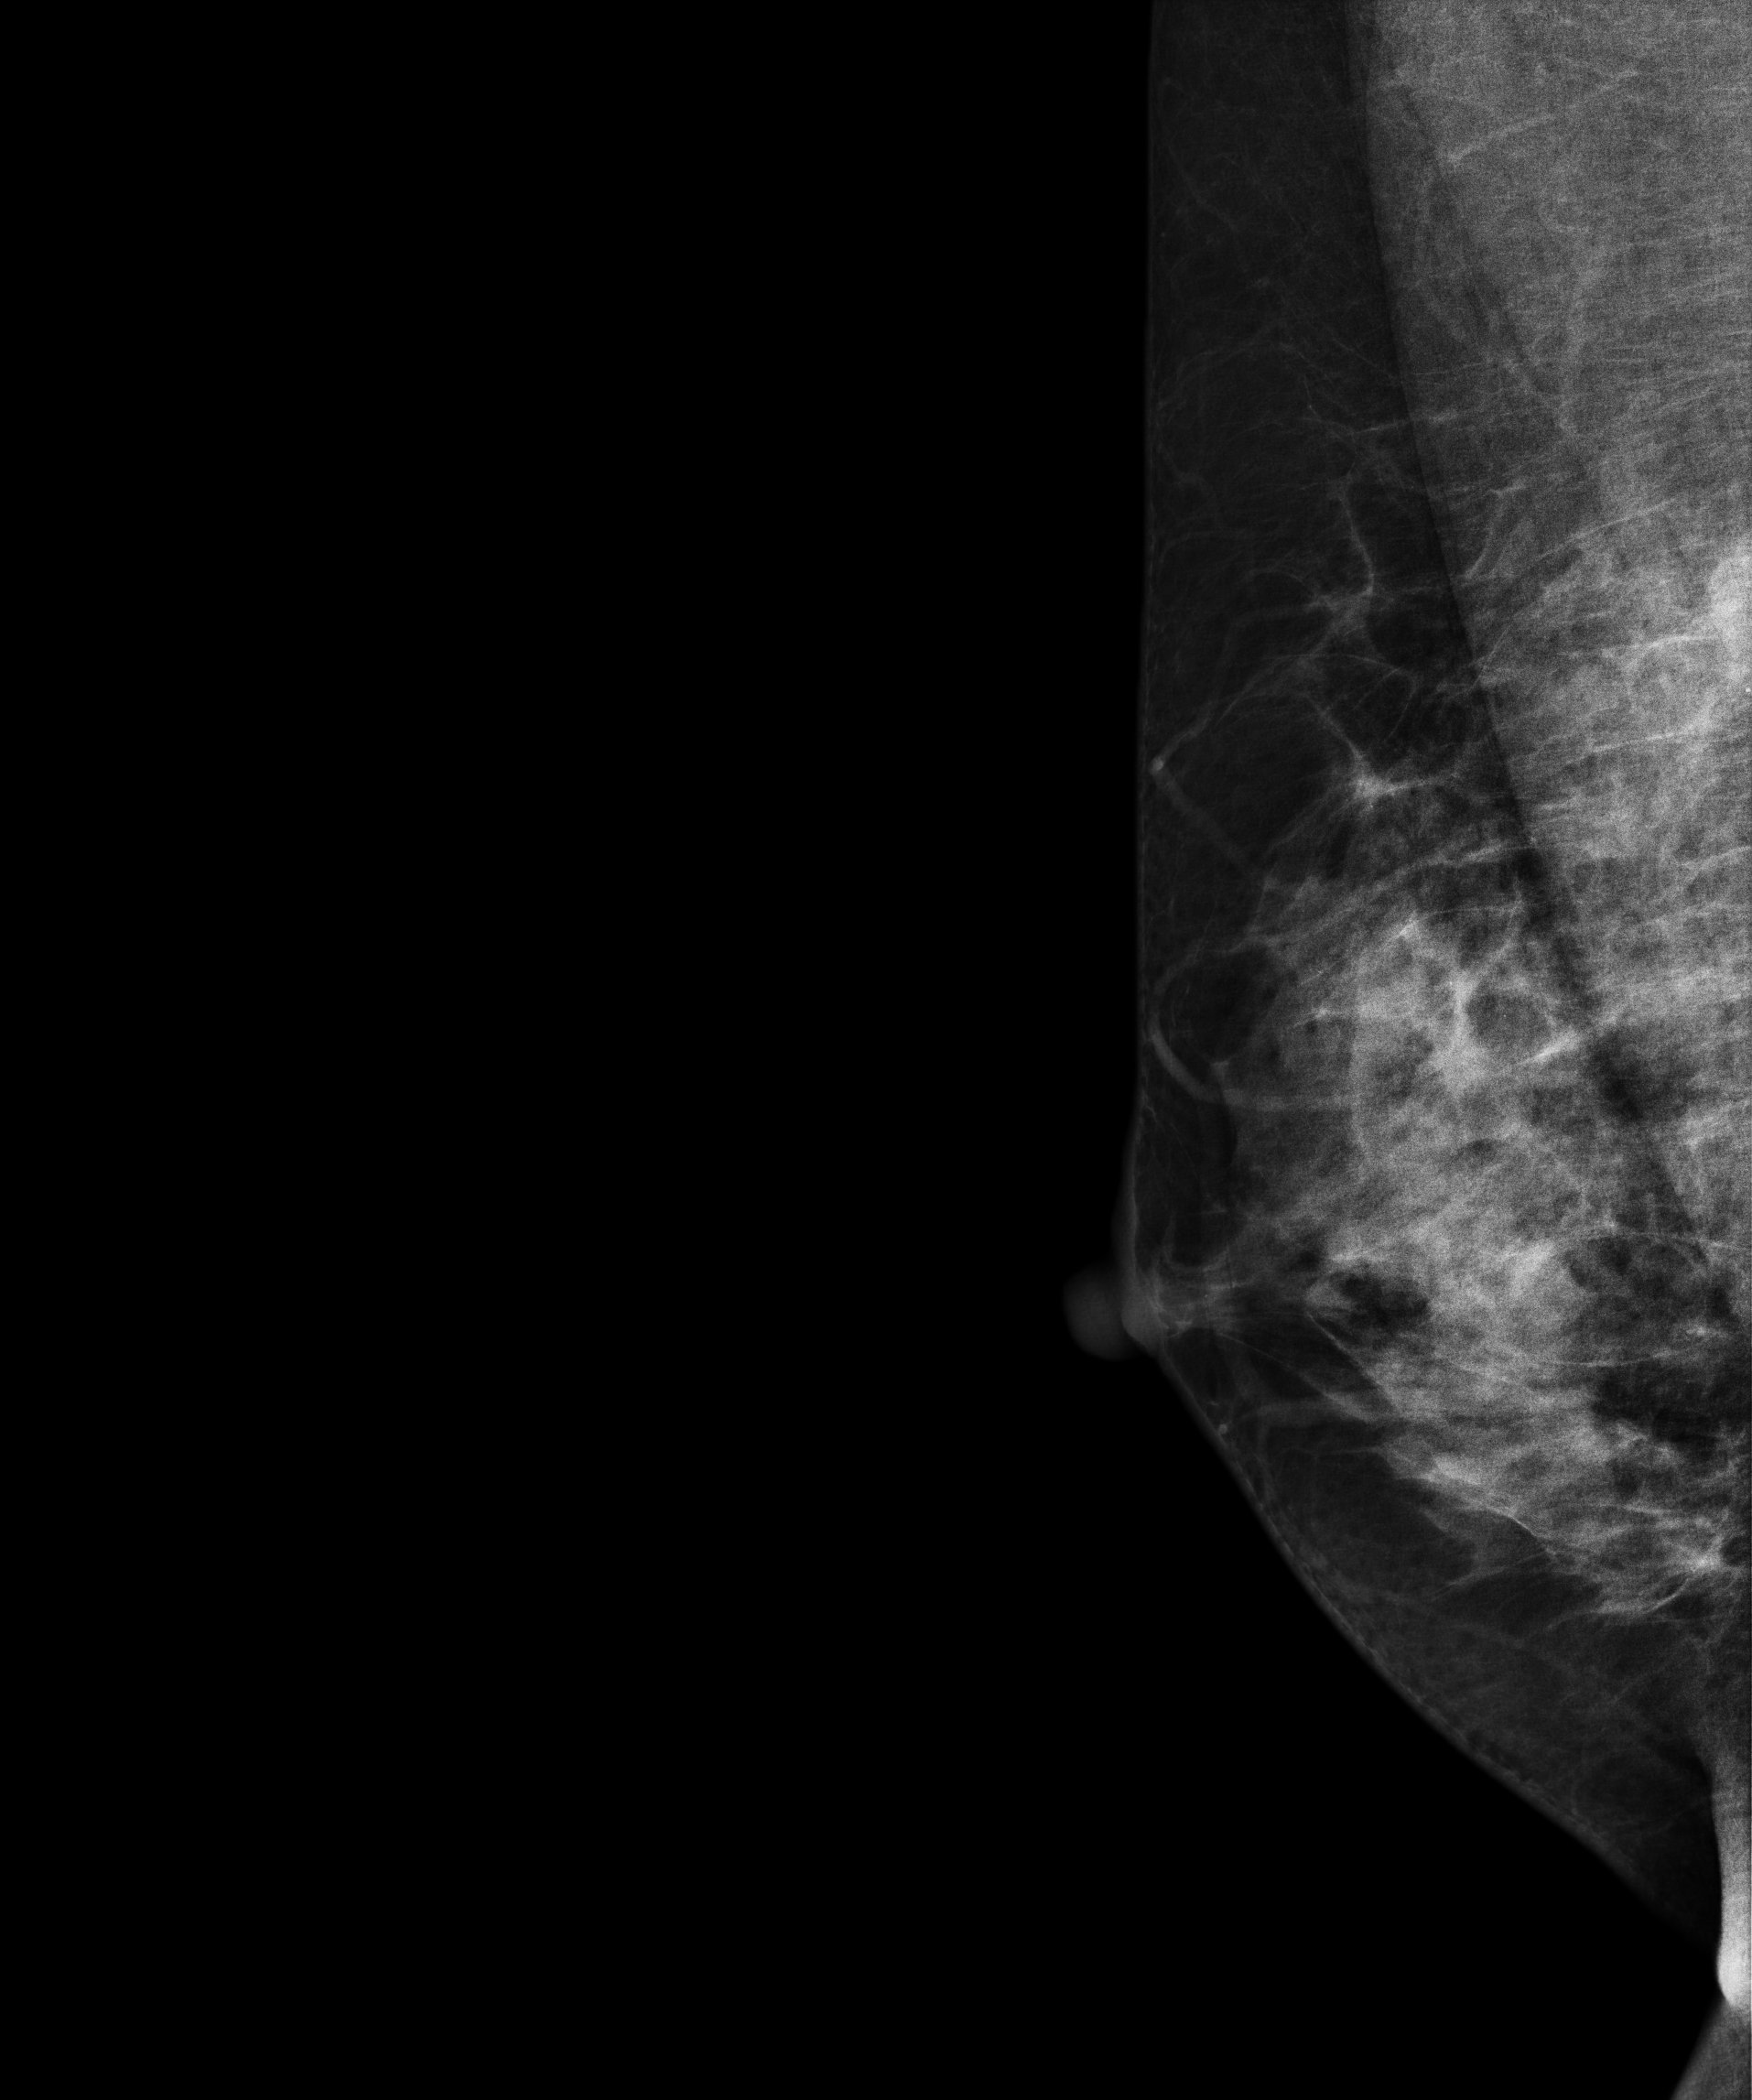
Mammogram — right MLO. Patient age 56.
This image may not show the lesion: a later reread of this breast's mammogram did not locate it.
This breast has a mass, histologically confirmed malignant. Molecular subtype: triple-negative.